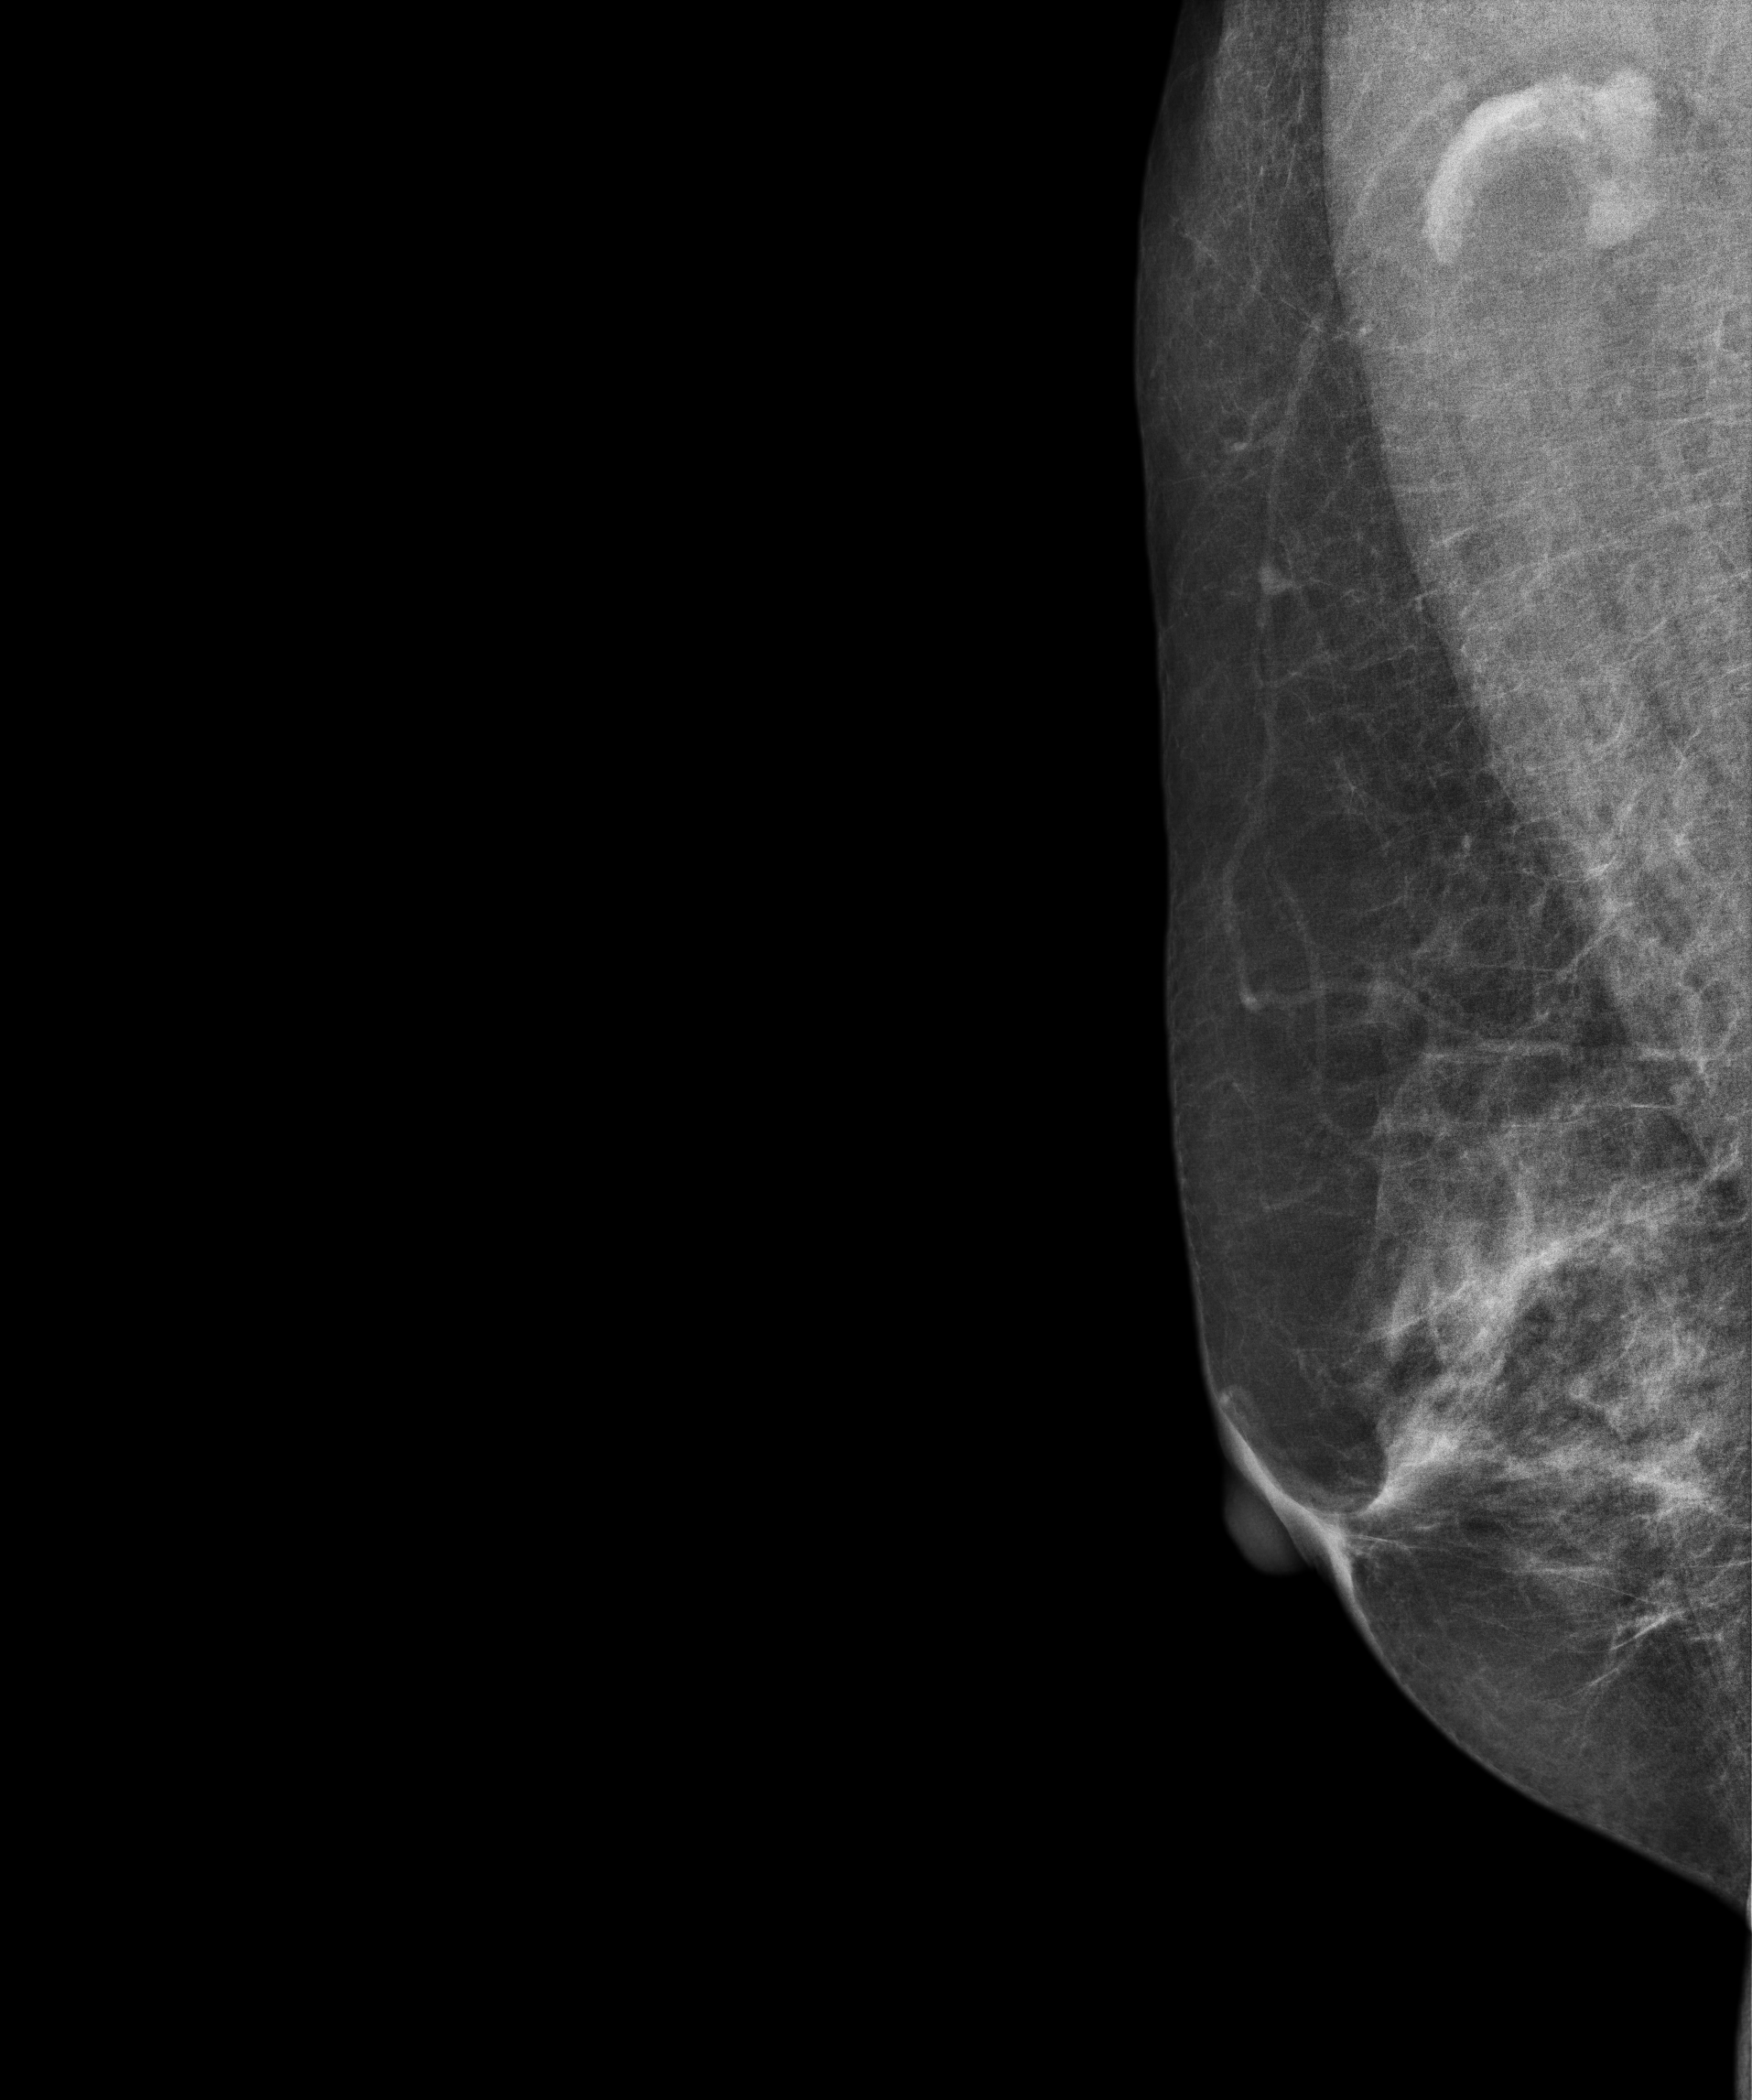
MLO mammogram of the right breast. 52 y/o patient.
Contralateral breast — no documented abnormality on this side.